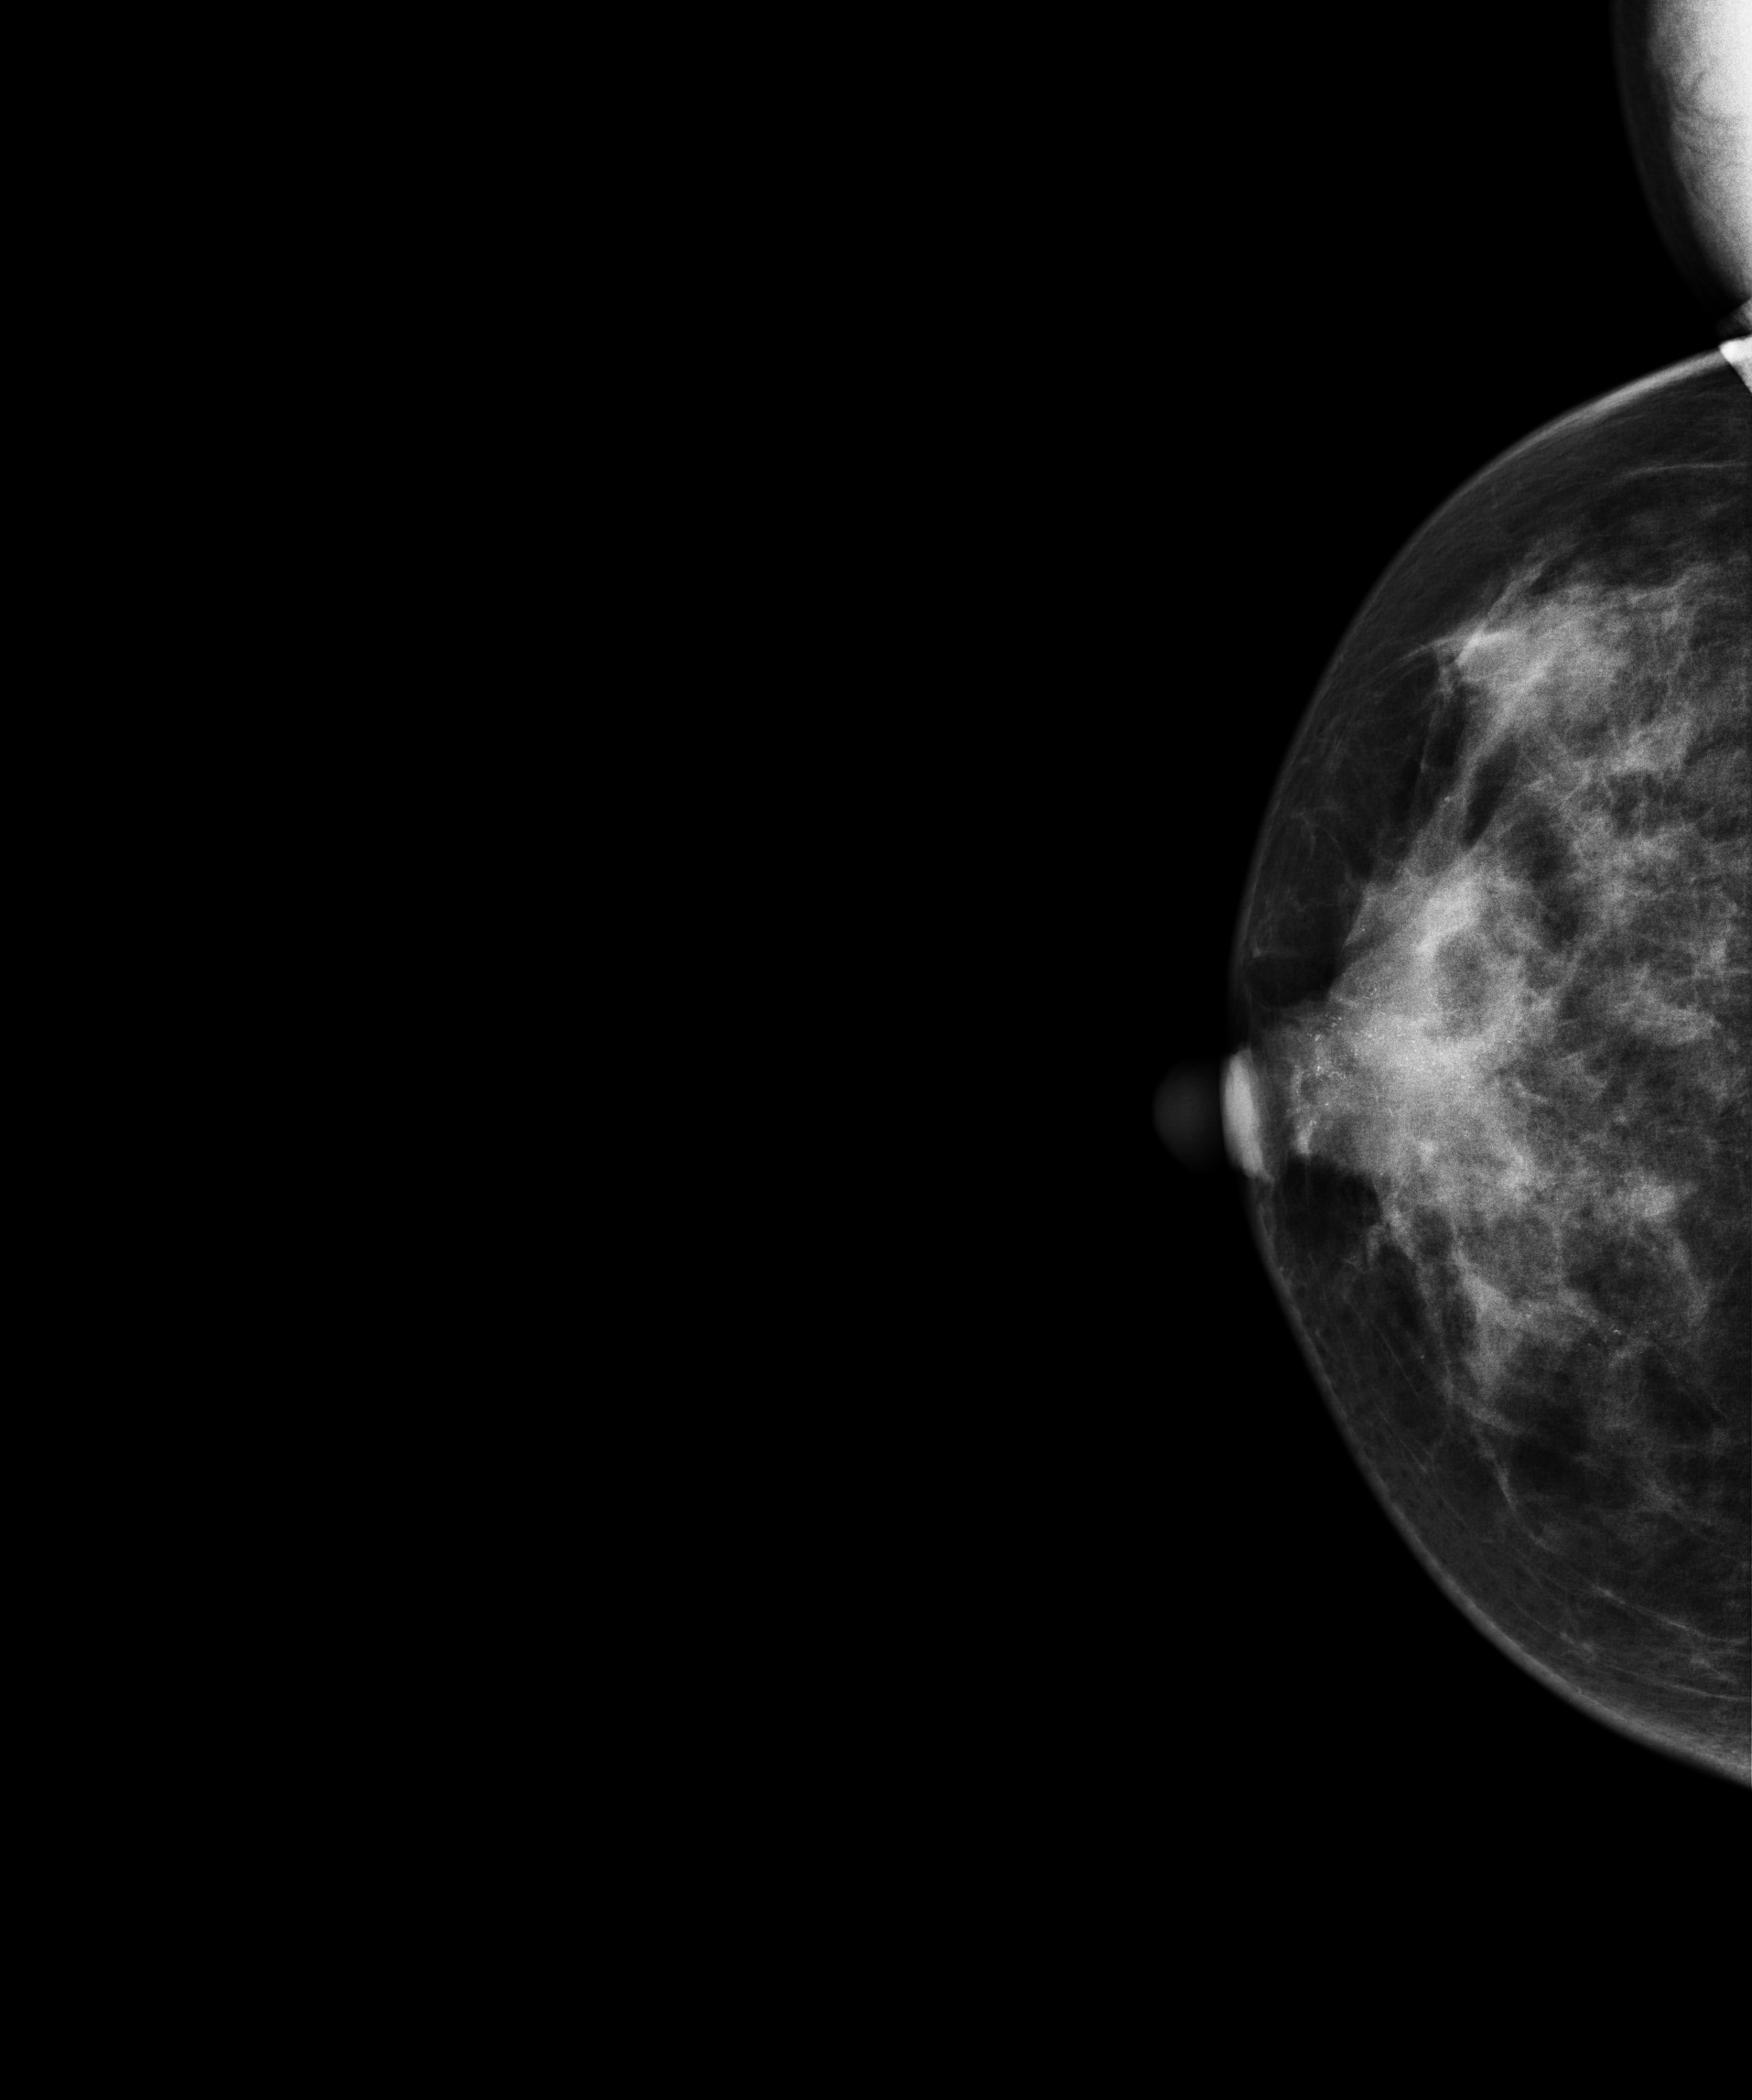
Right-breast mammogram, cranio-caudal. Patient age 44.
This breast has a mass and calcifications, biopsy-confirmed malignant. Molecular subtype: luminal B.